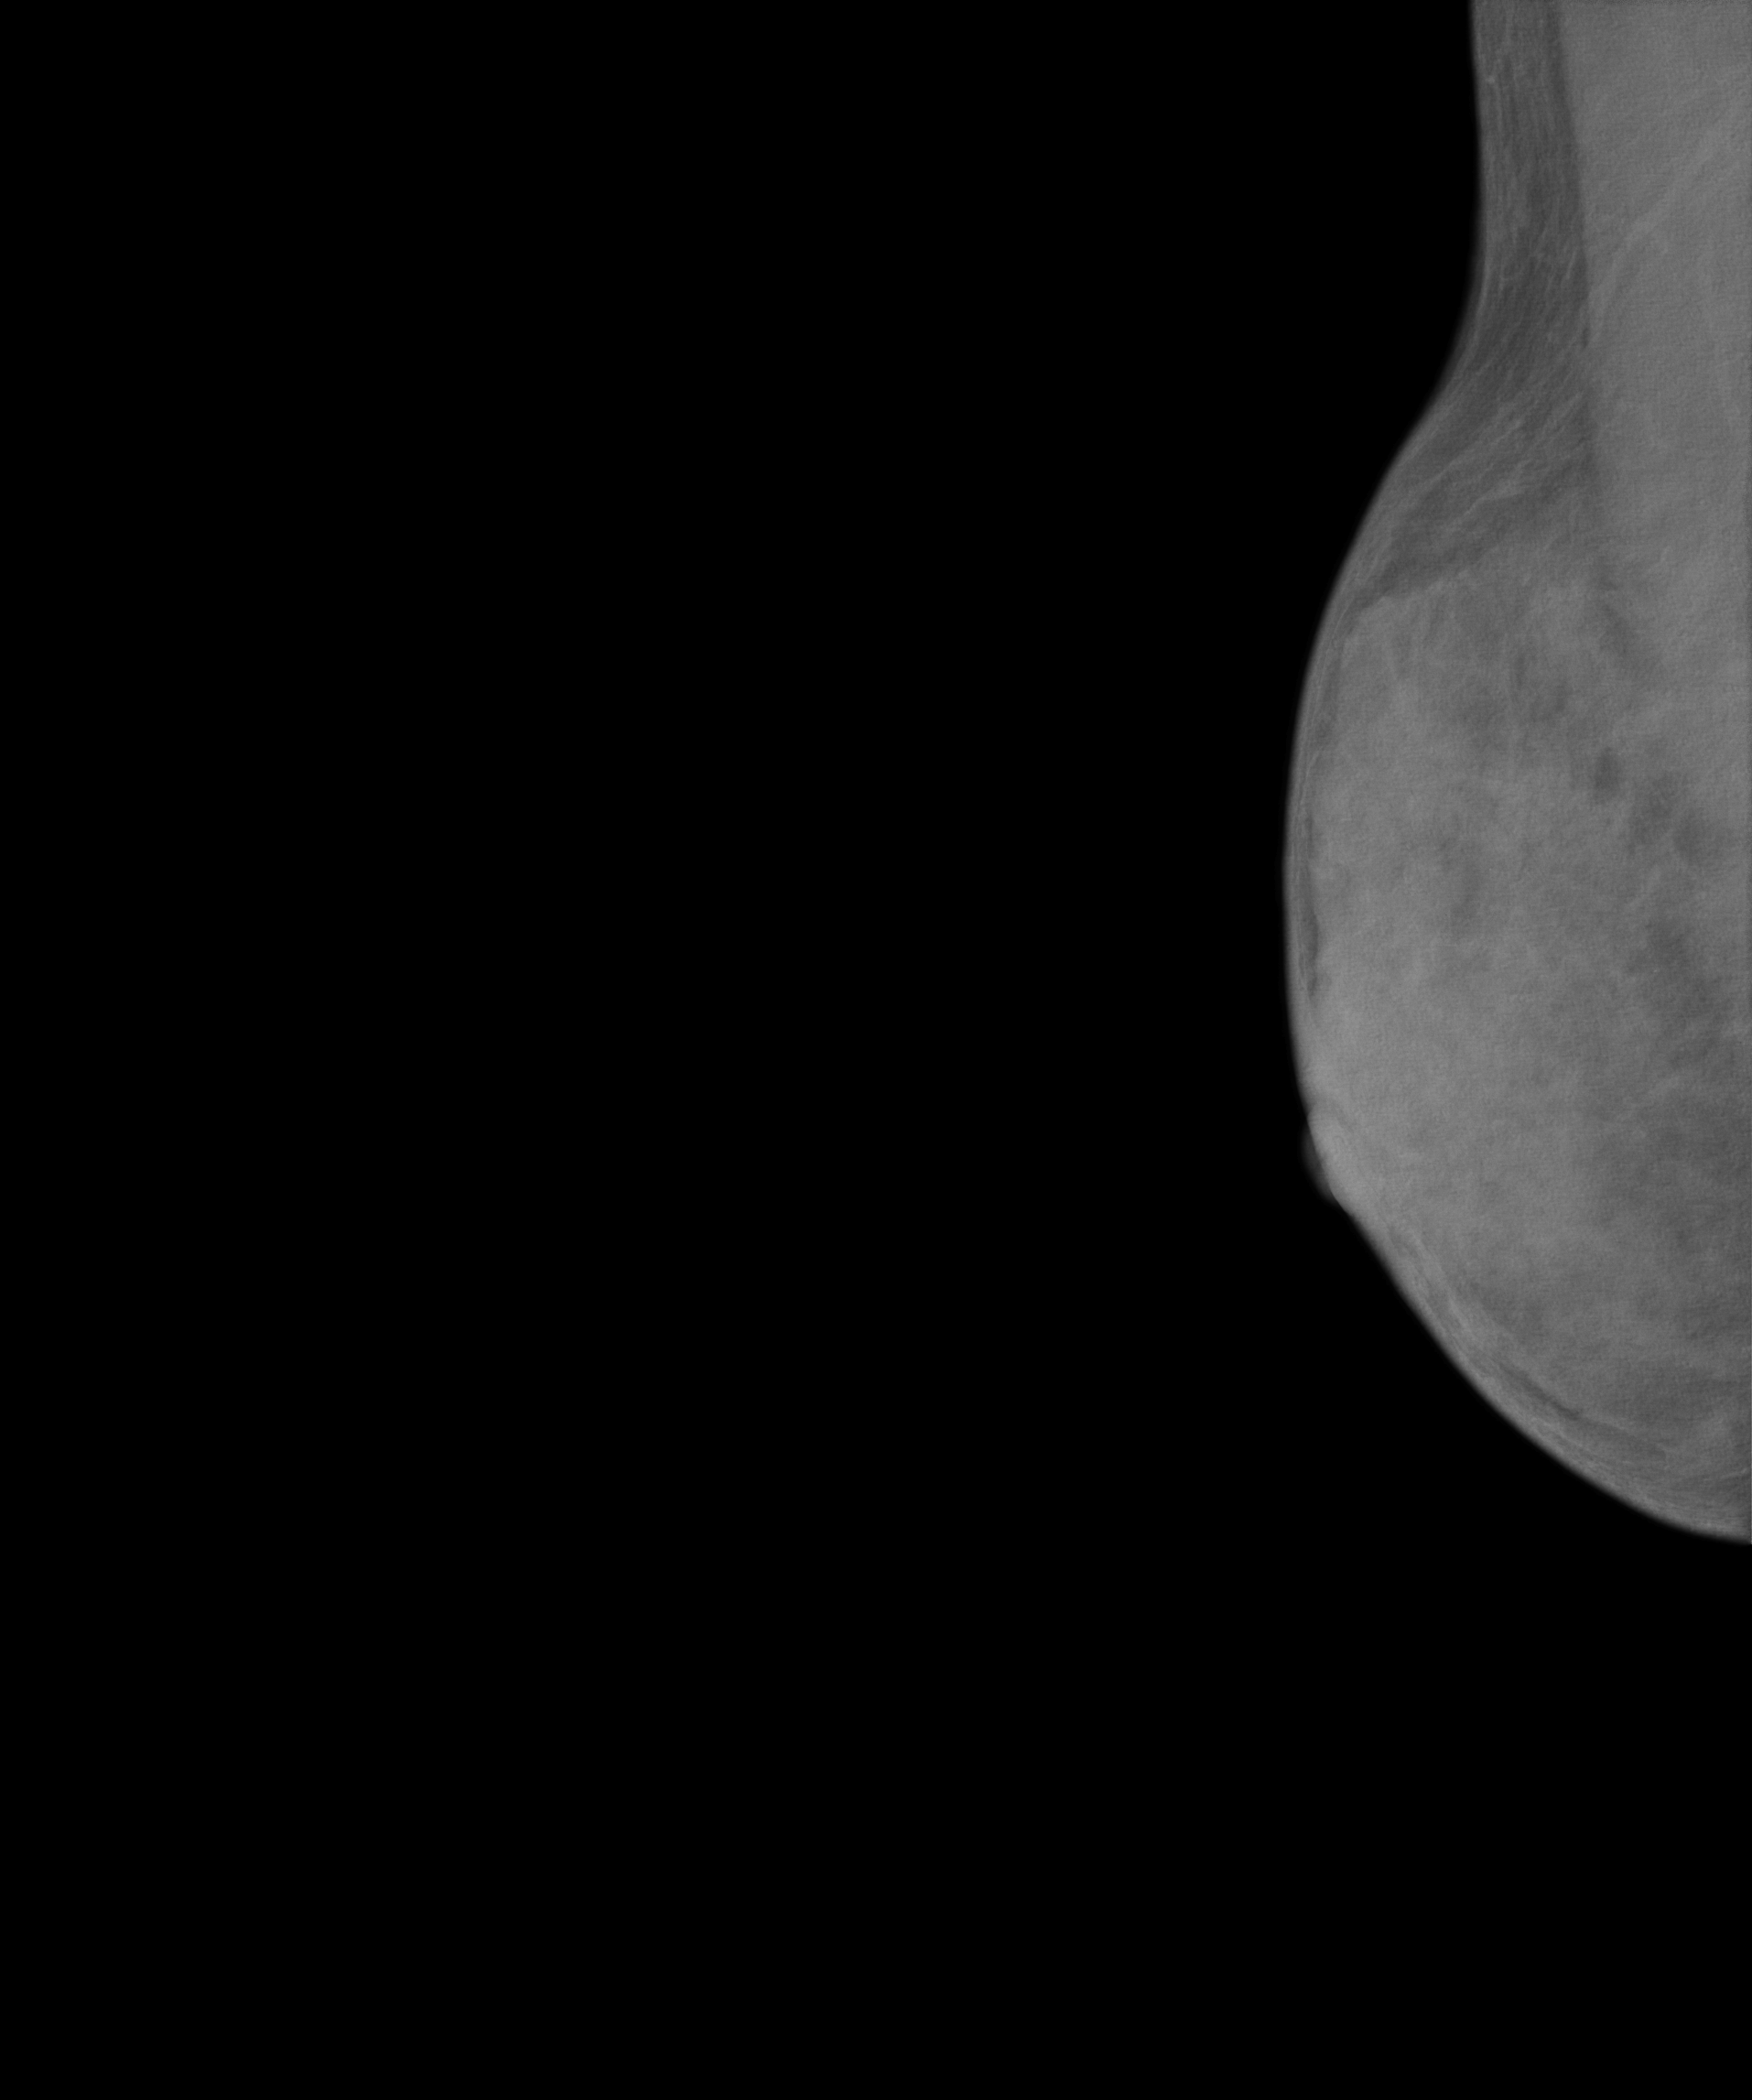
Mammogram, right breast, MLO view. 57 y/o patient.
Contralateral breast — no documented abnormality on this side.